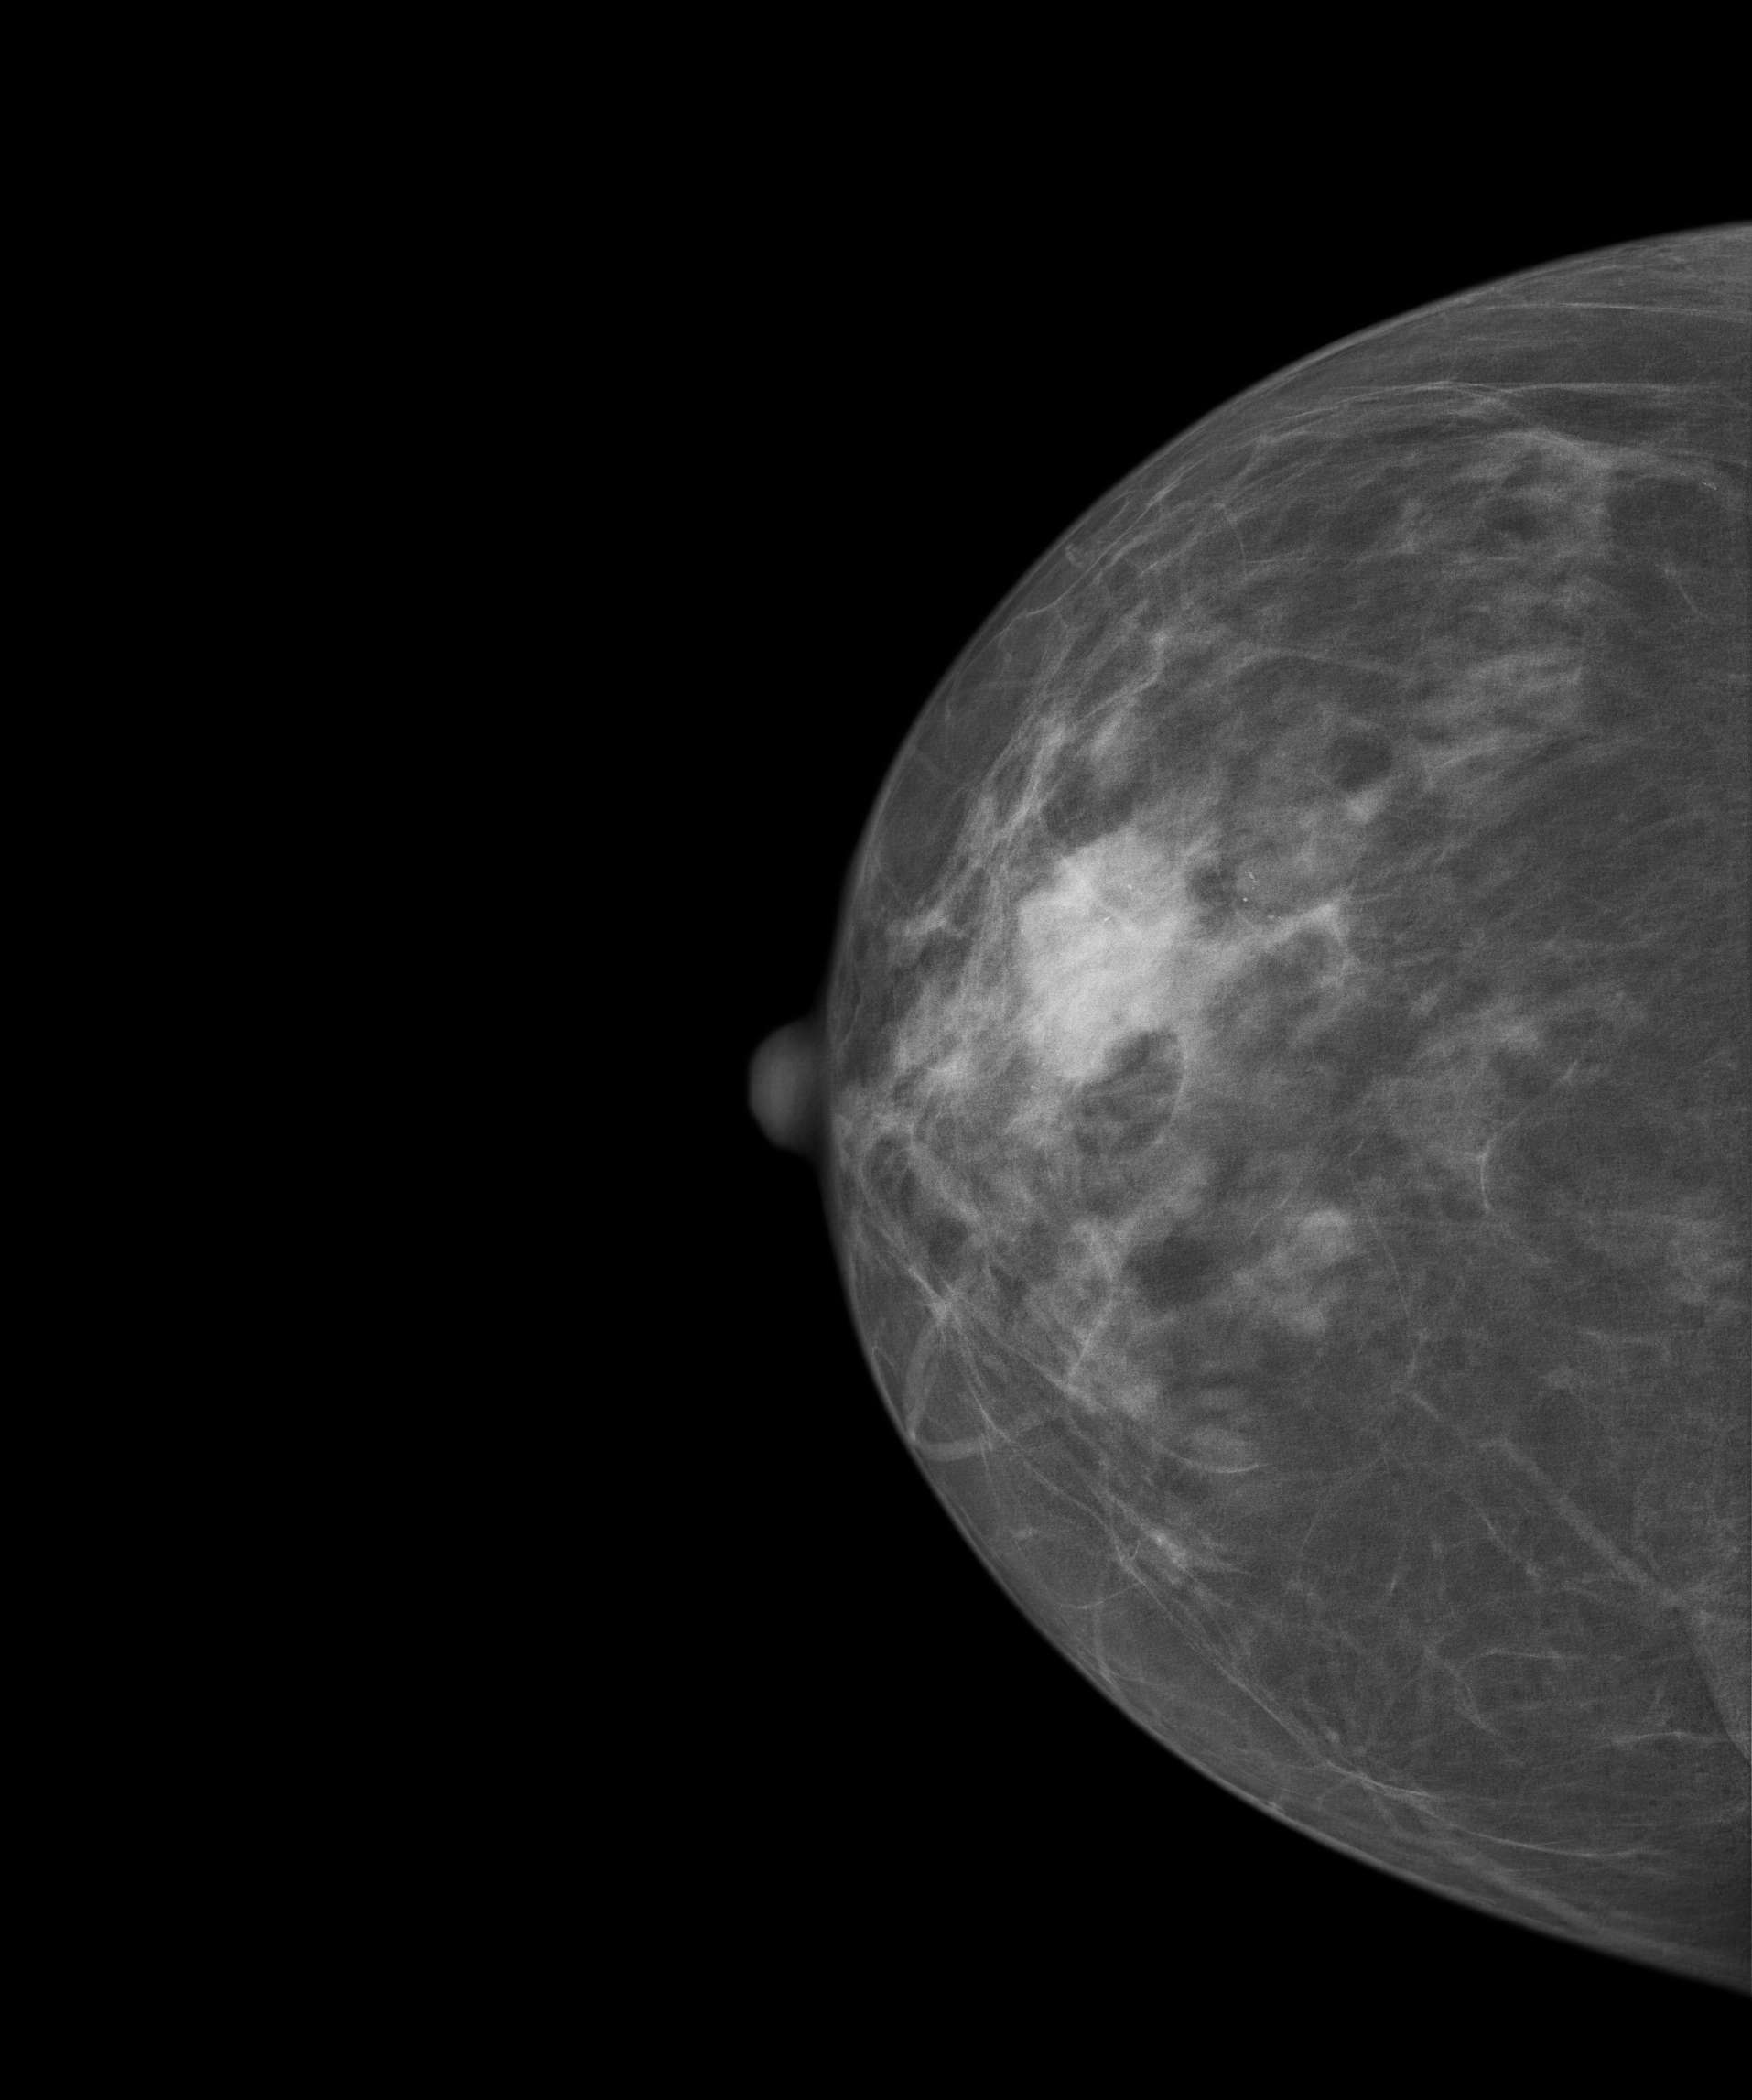
Digital mammography. Right breast, cranio-caudal projection. 62 y/o patient.
This breast has a mass and calcifications, pathology-confirmed malignant. Molecular subtype: luminal B.